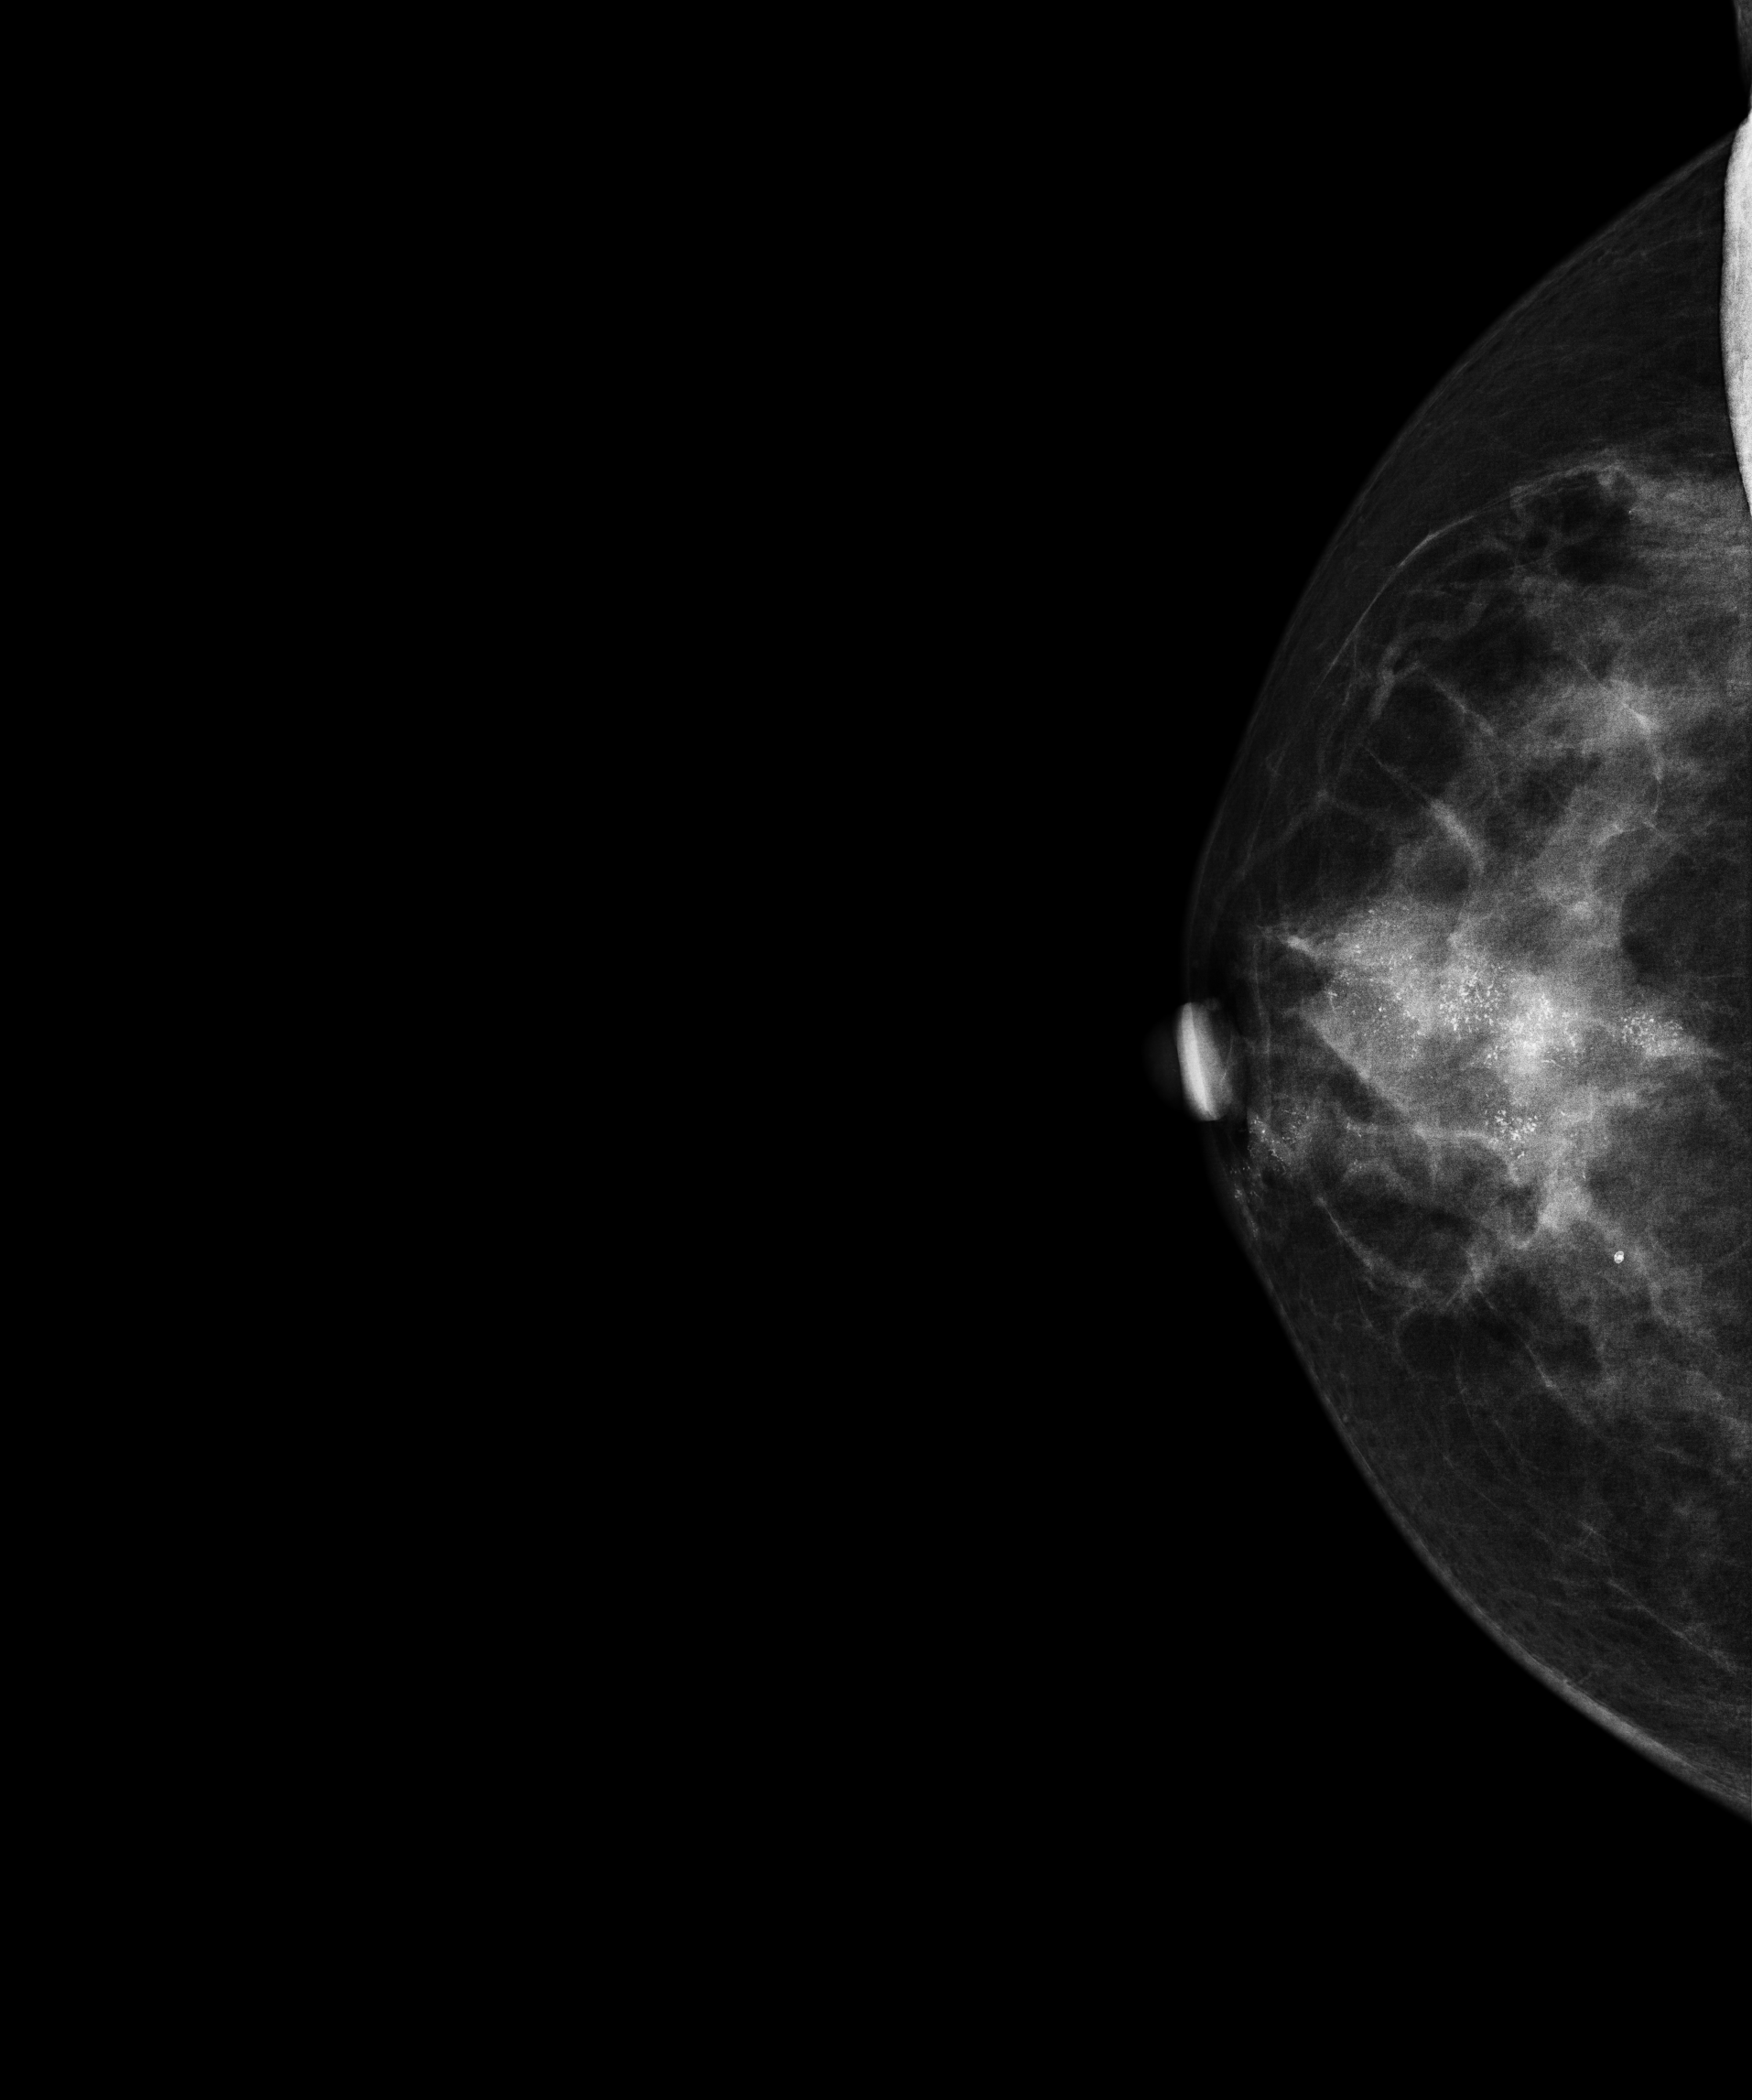
Right-breast mammogram, cranio-caudal. Patient age 57.
This breast has a mass and calcifications, biopsy-proven malignant. Molecular subtype: luminal B.